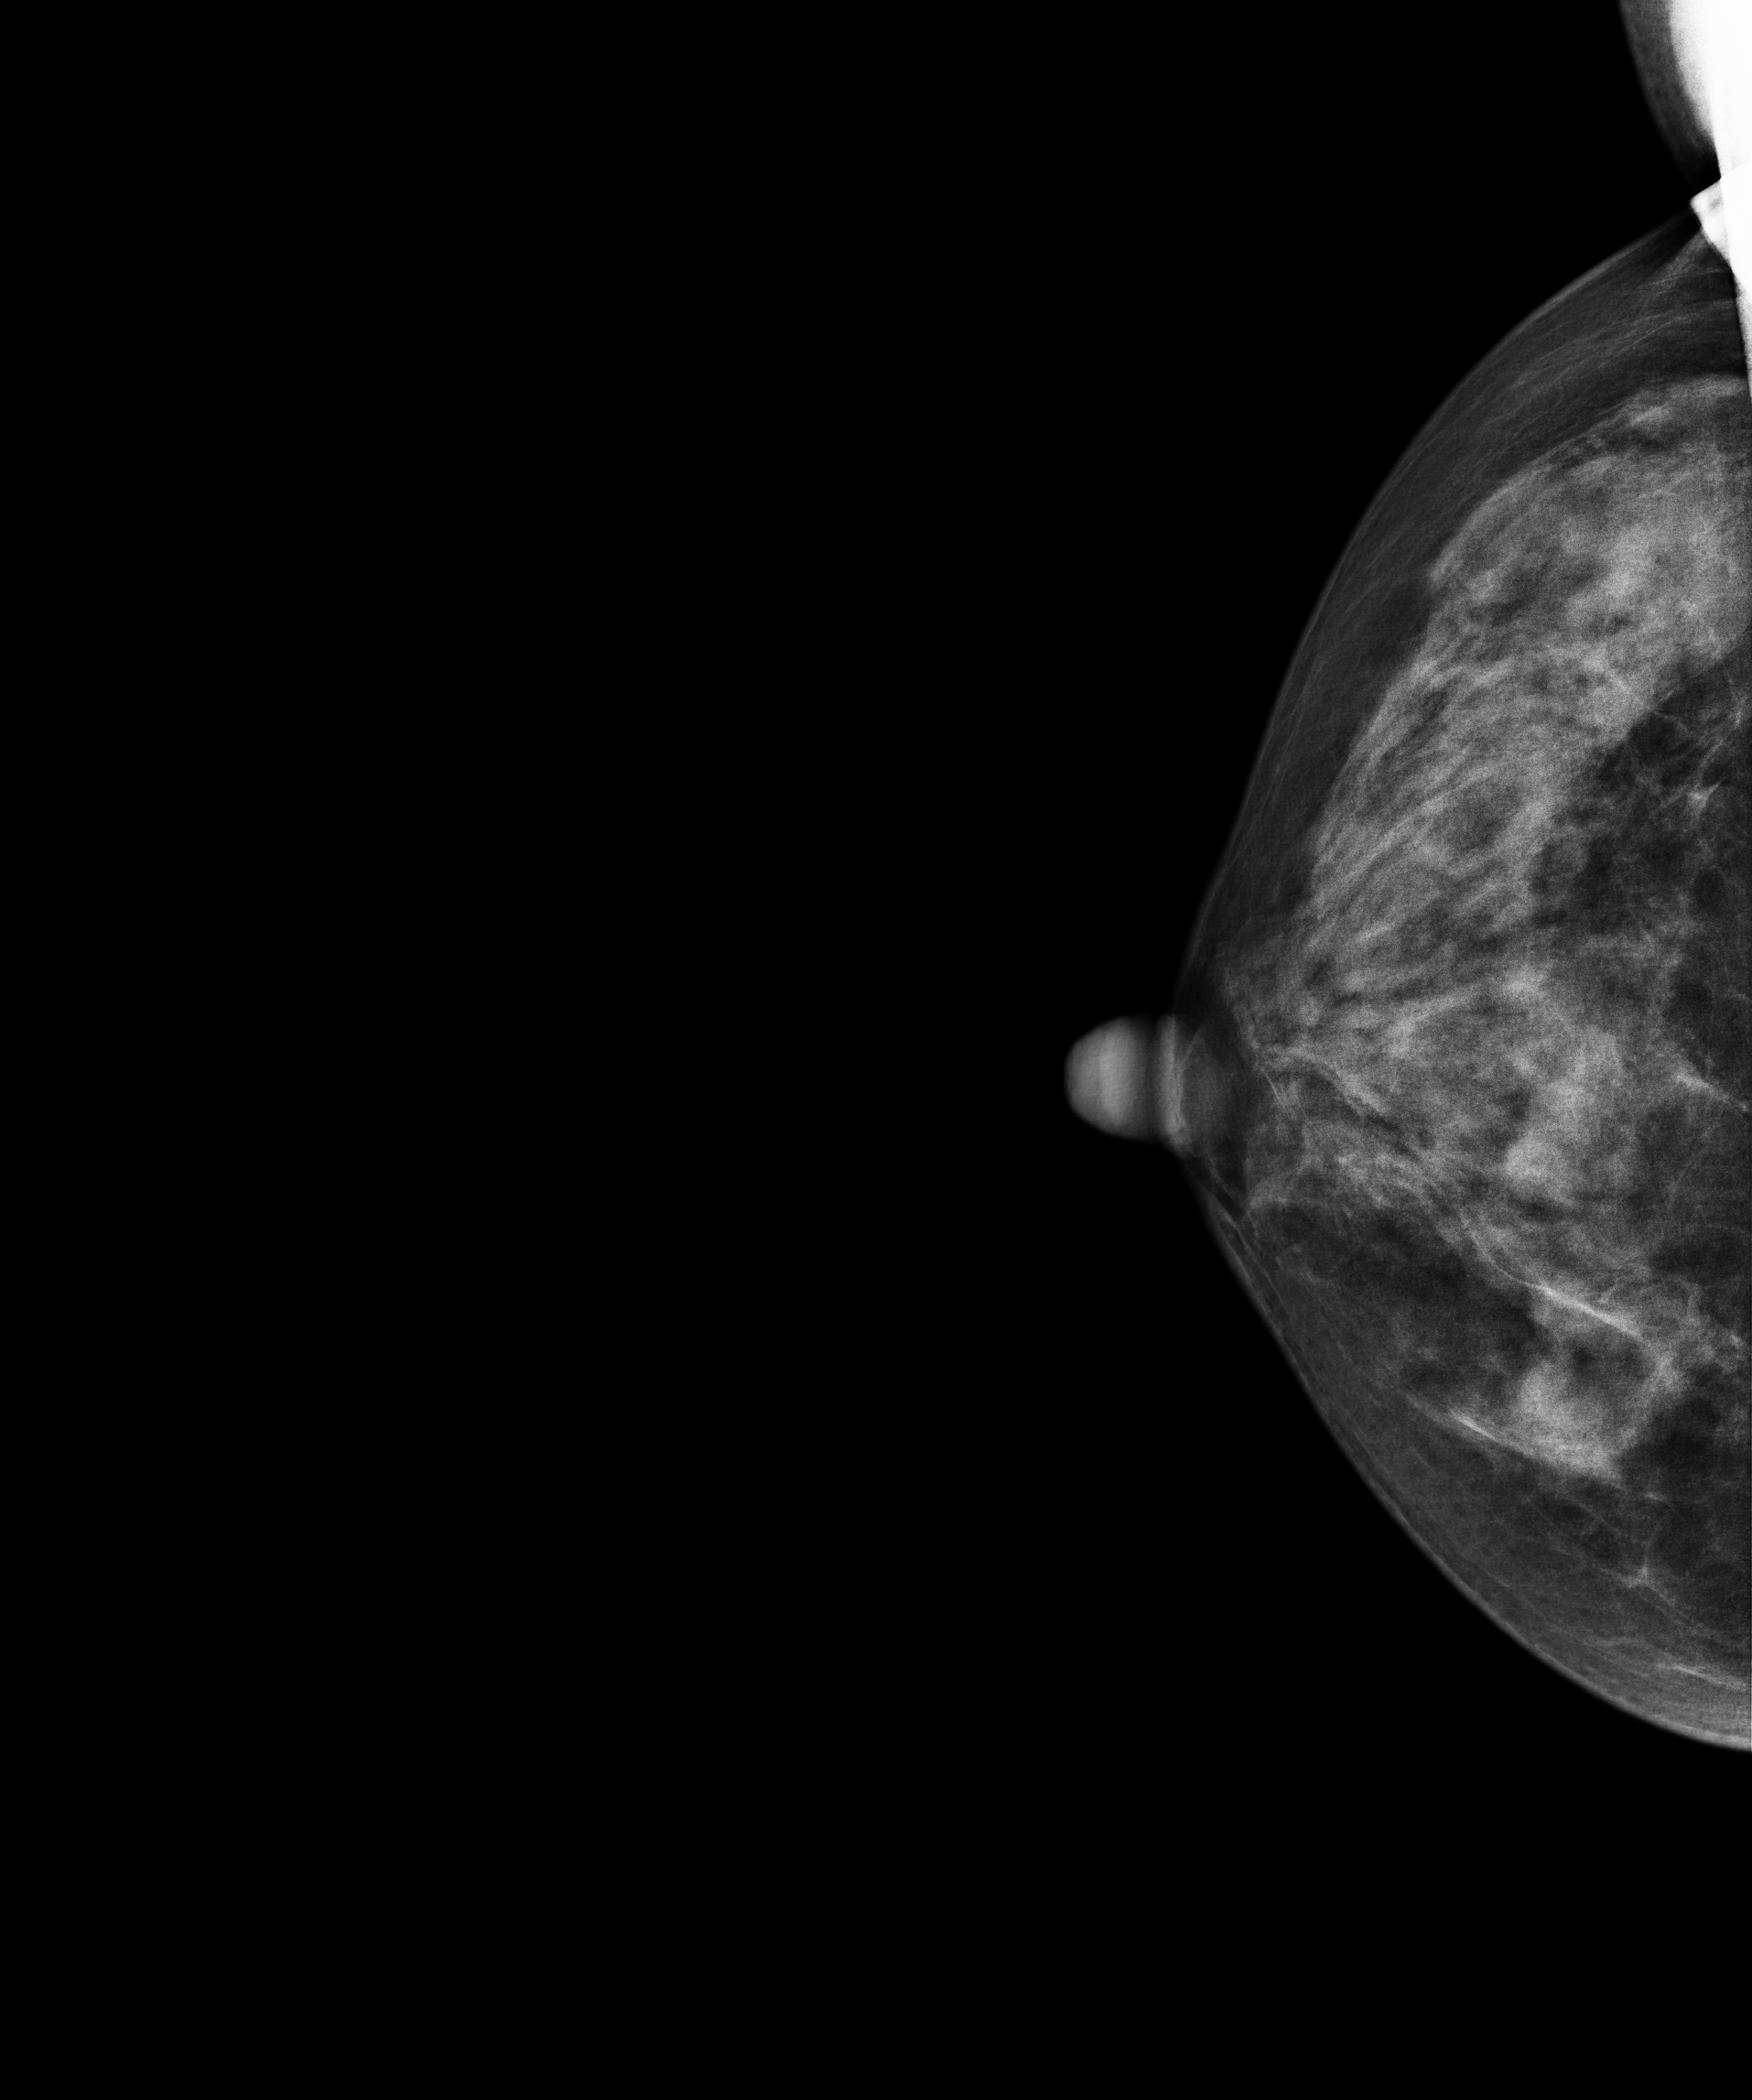
CC mammogram of the right breast. 48 y/o patient.
Contralateral breast — no documented abnormality on this side.